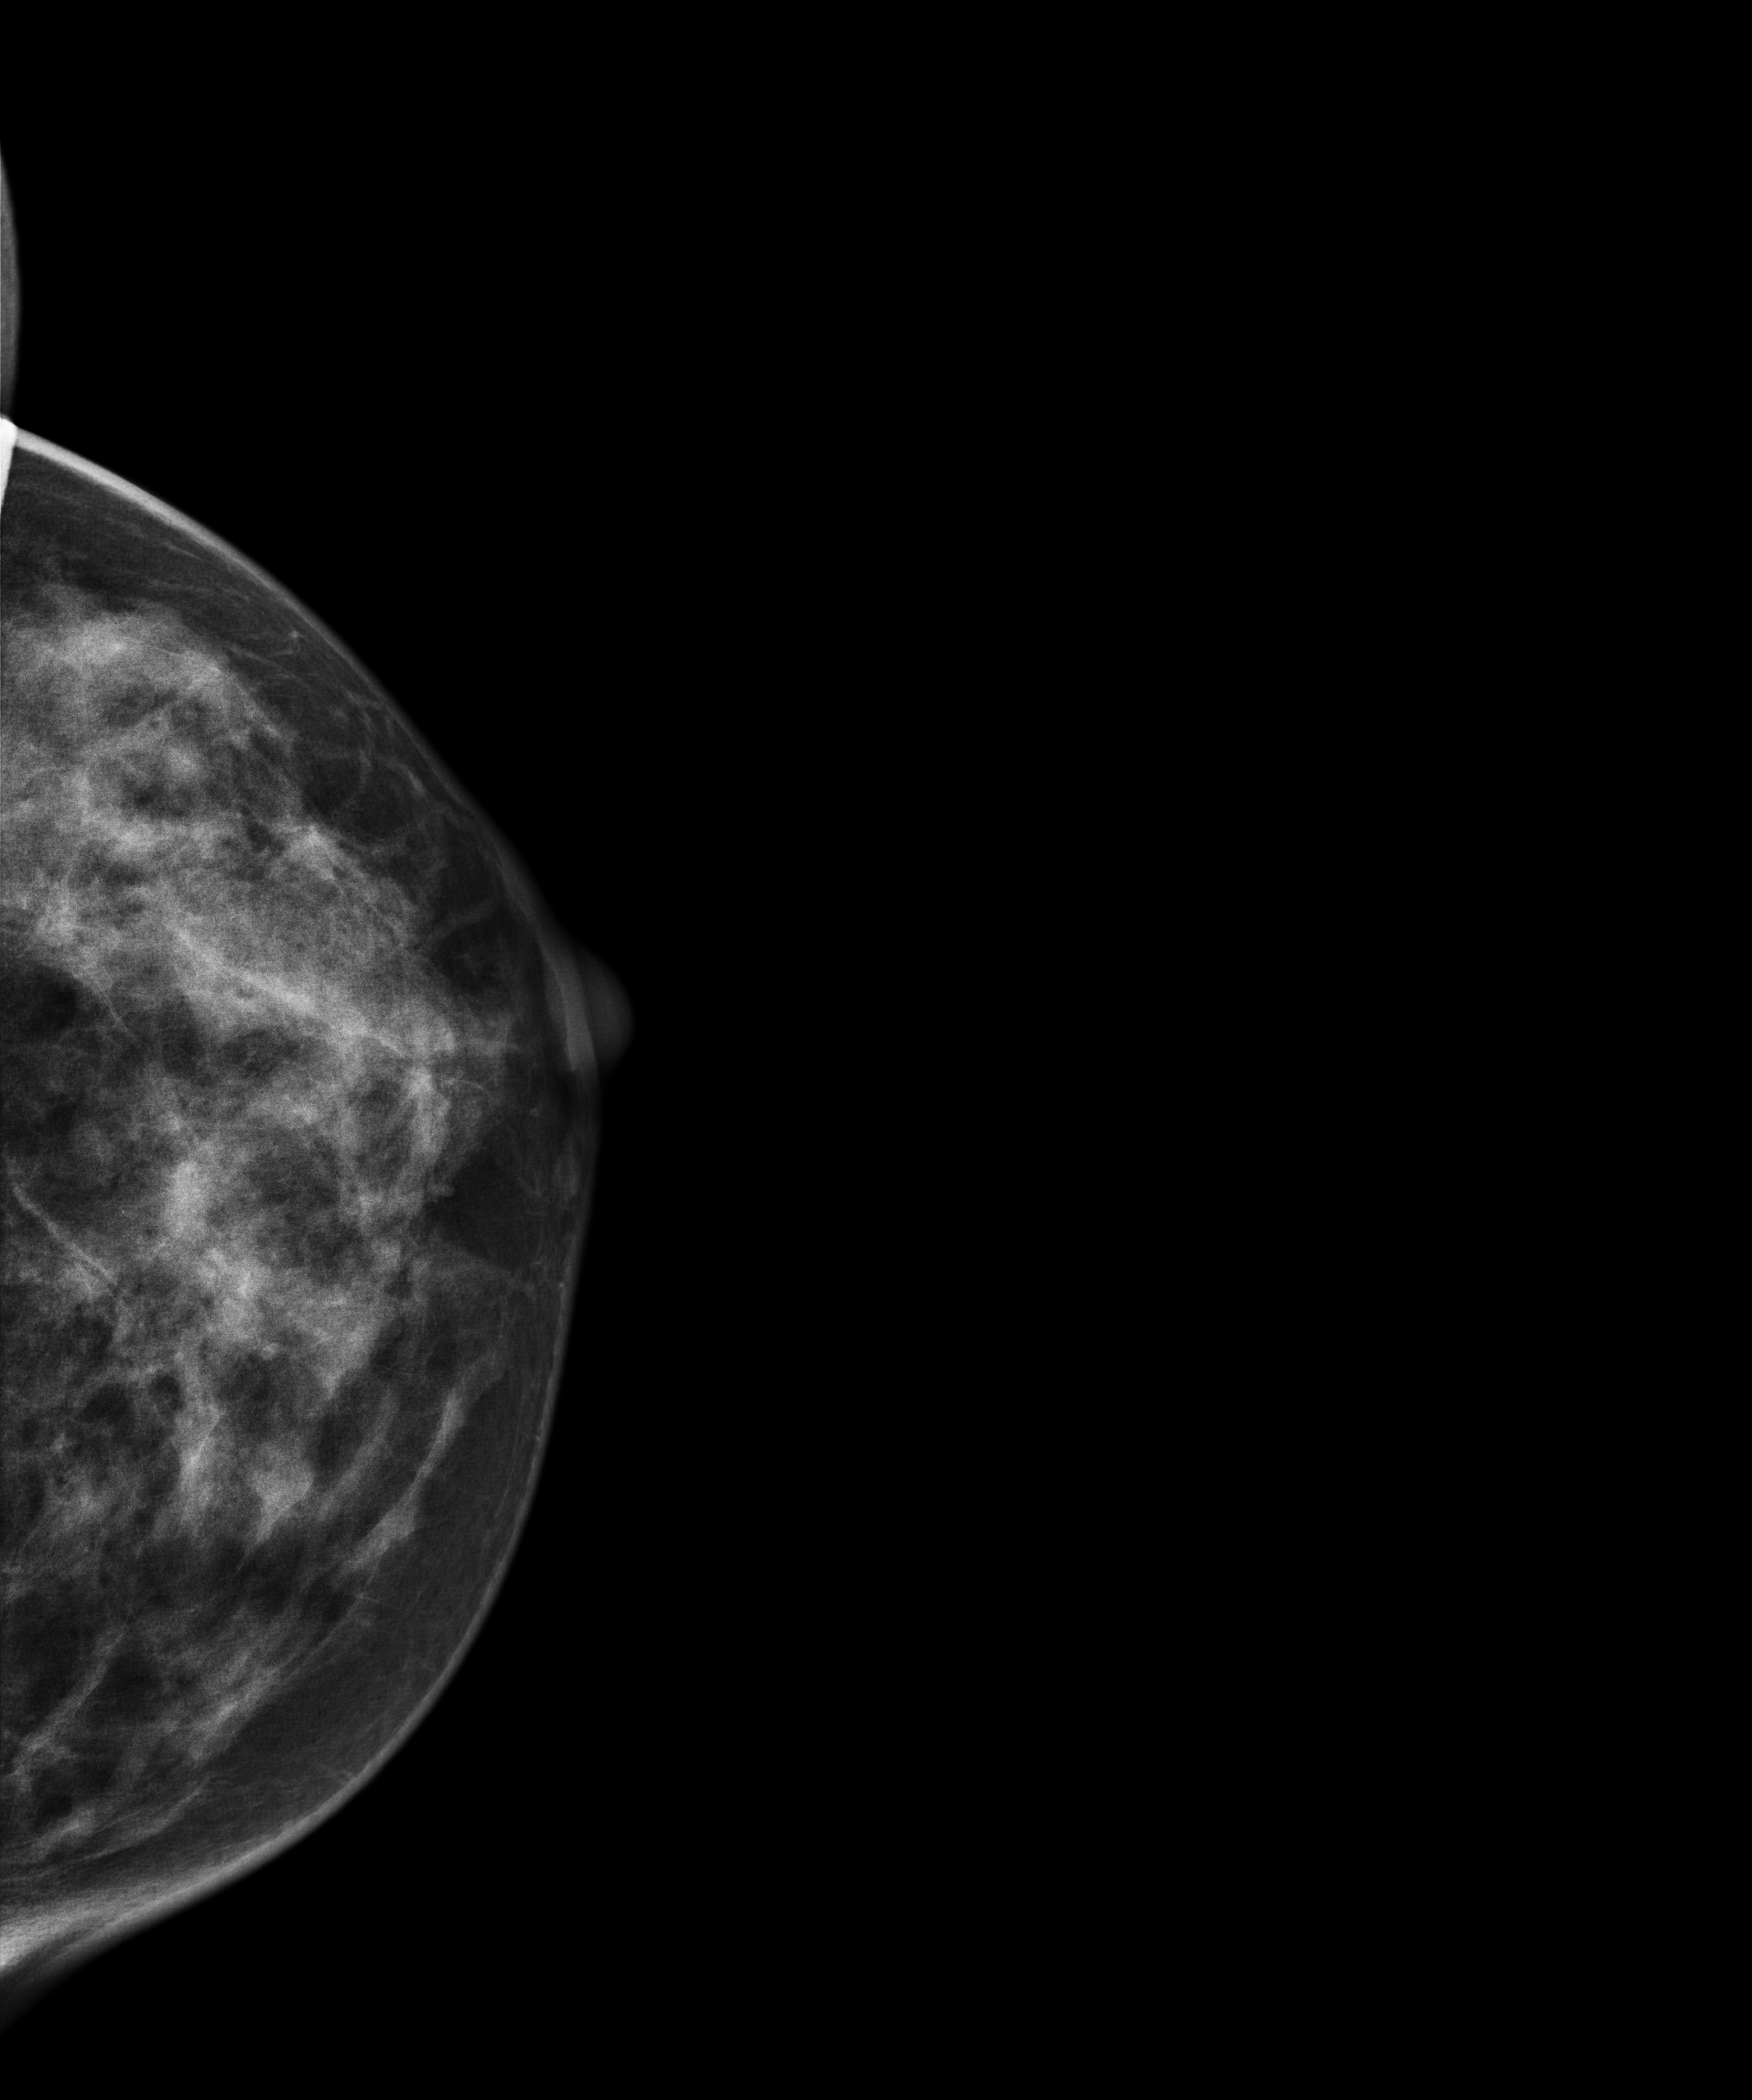
Mammogram, left breast, CC view. 46-year-old patient.
This breast has a mass, biopsy-confirmed malignant. Molecular subtype: luminal B.